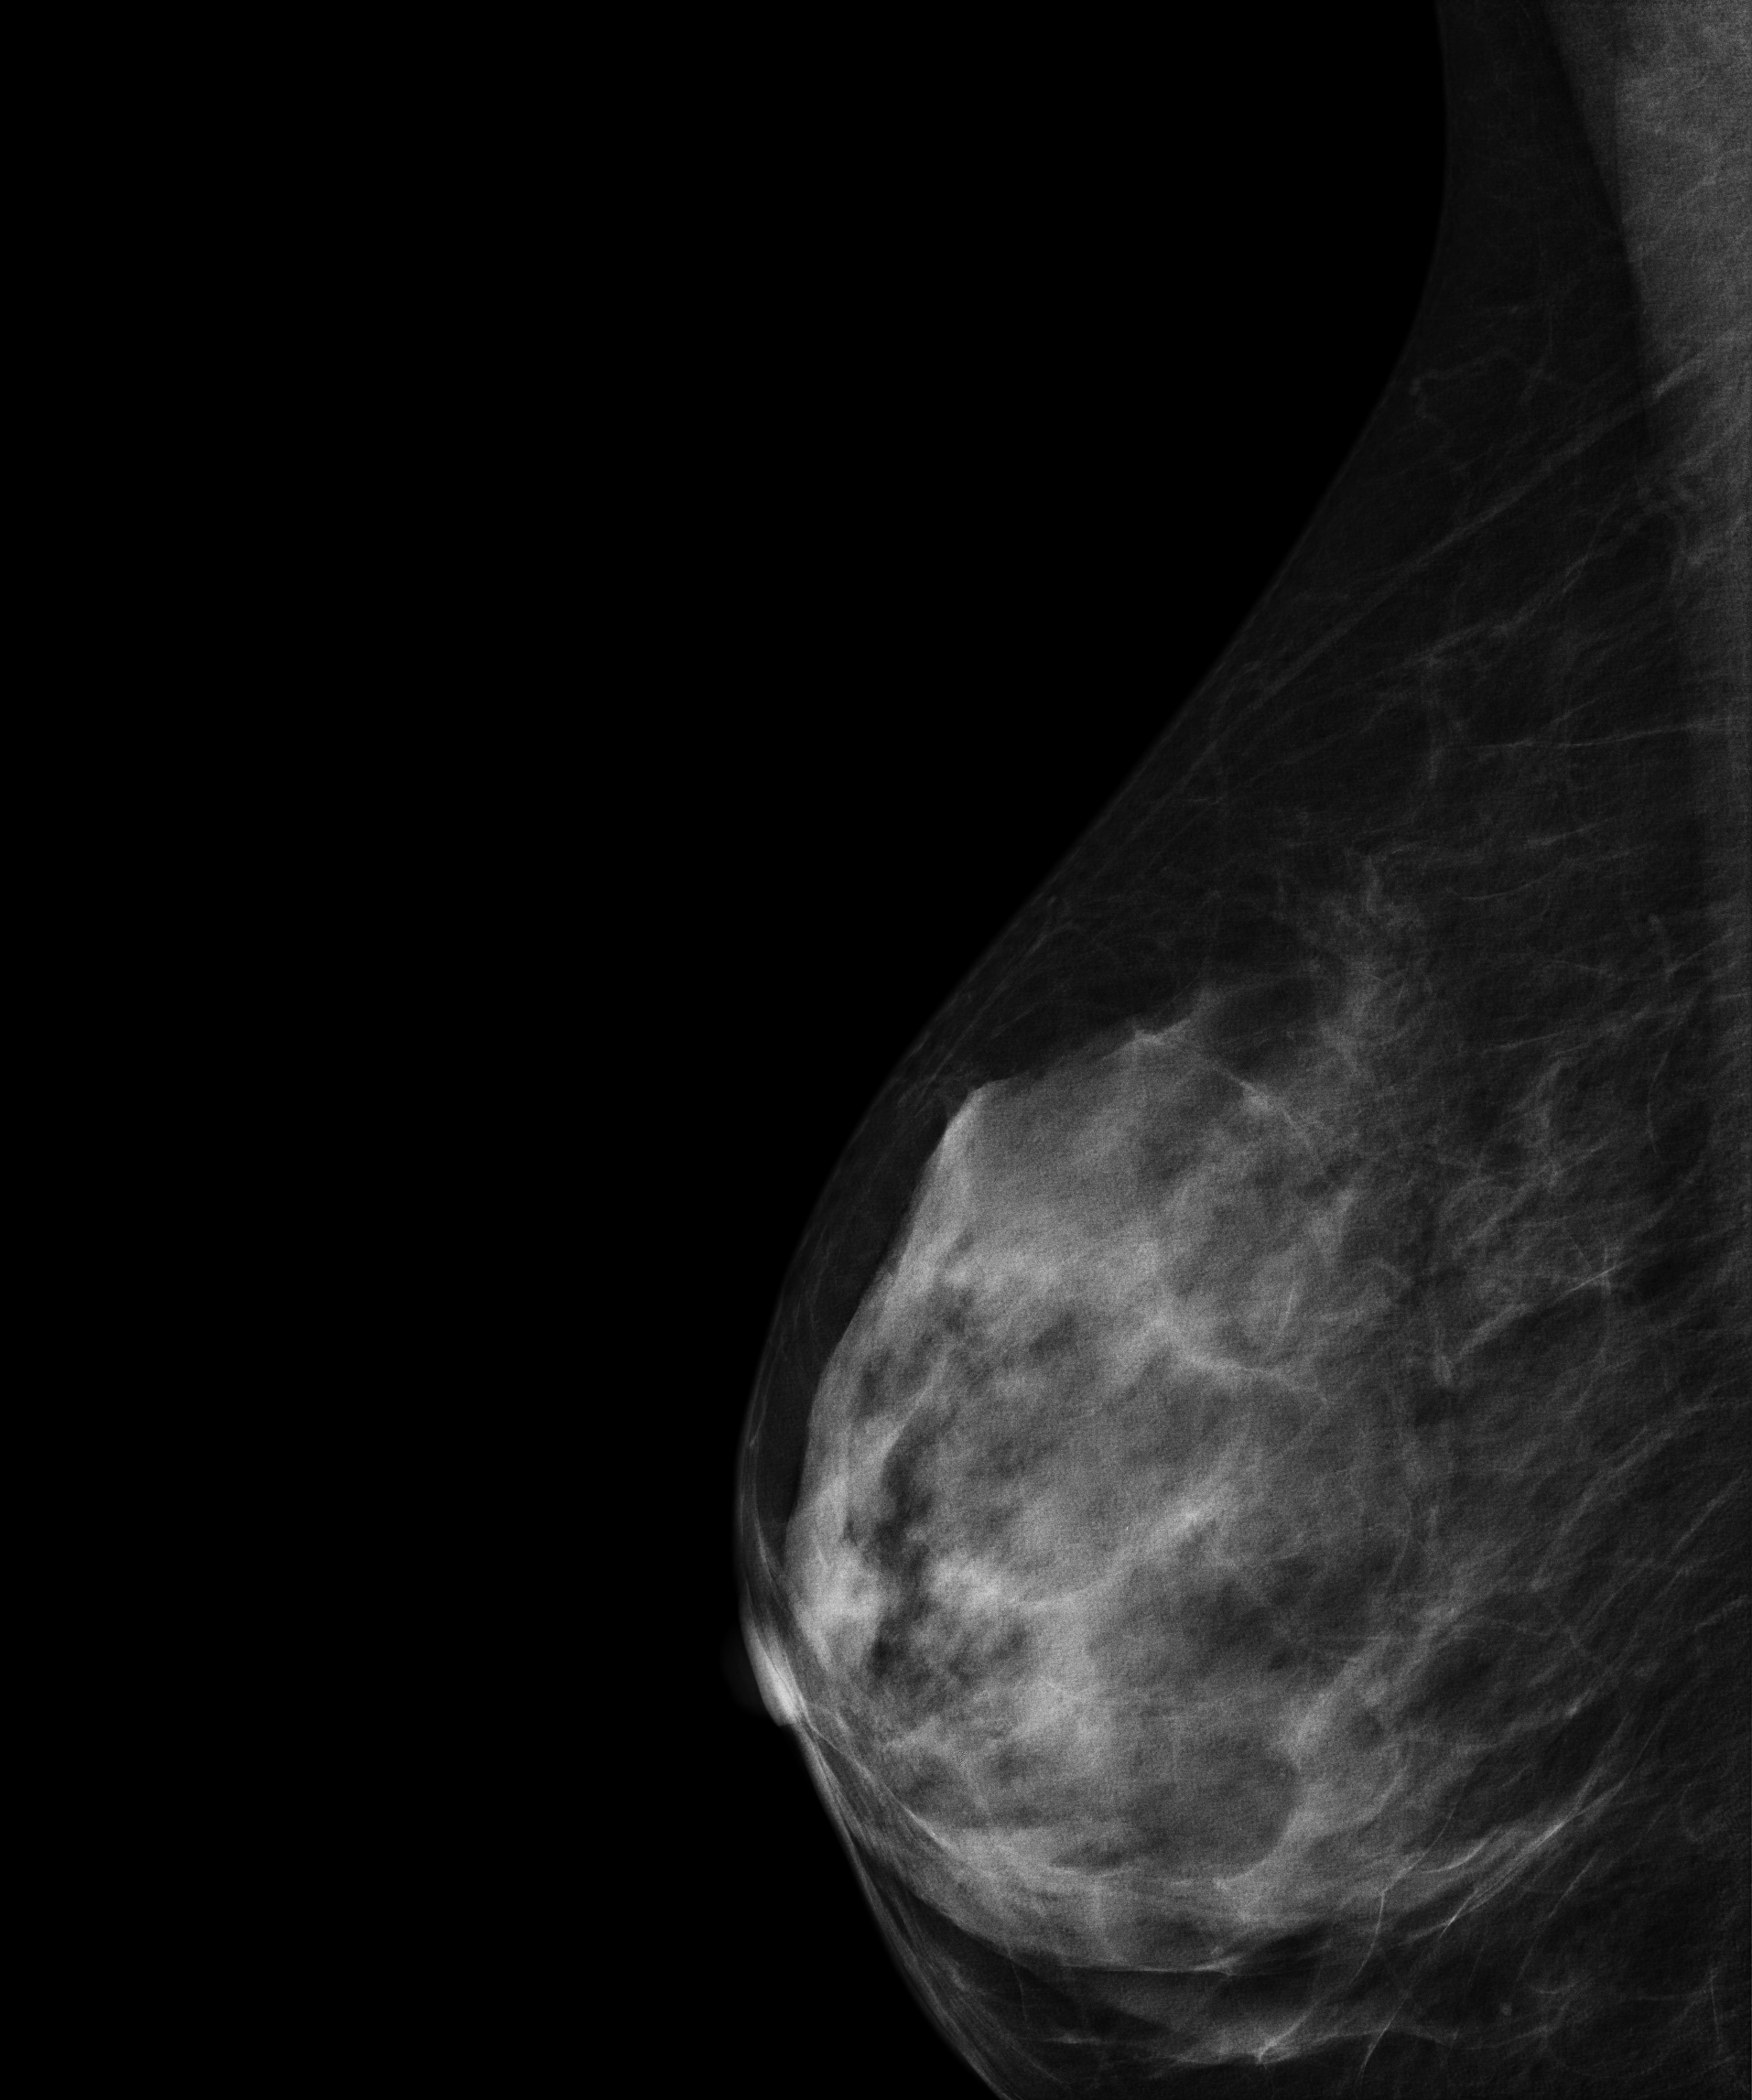
Right-breast mammogram, medio-lateral oblique. Patient age 56.
Contralateral breast — no documented abnormality on this side.